Medio-lateral oblique mammogram of the right breast. 51-year-old patient.
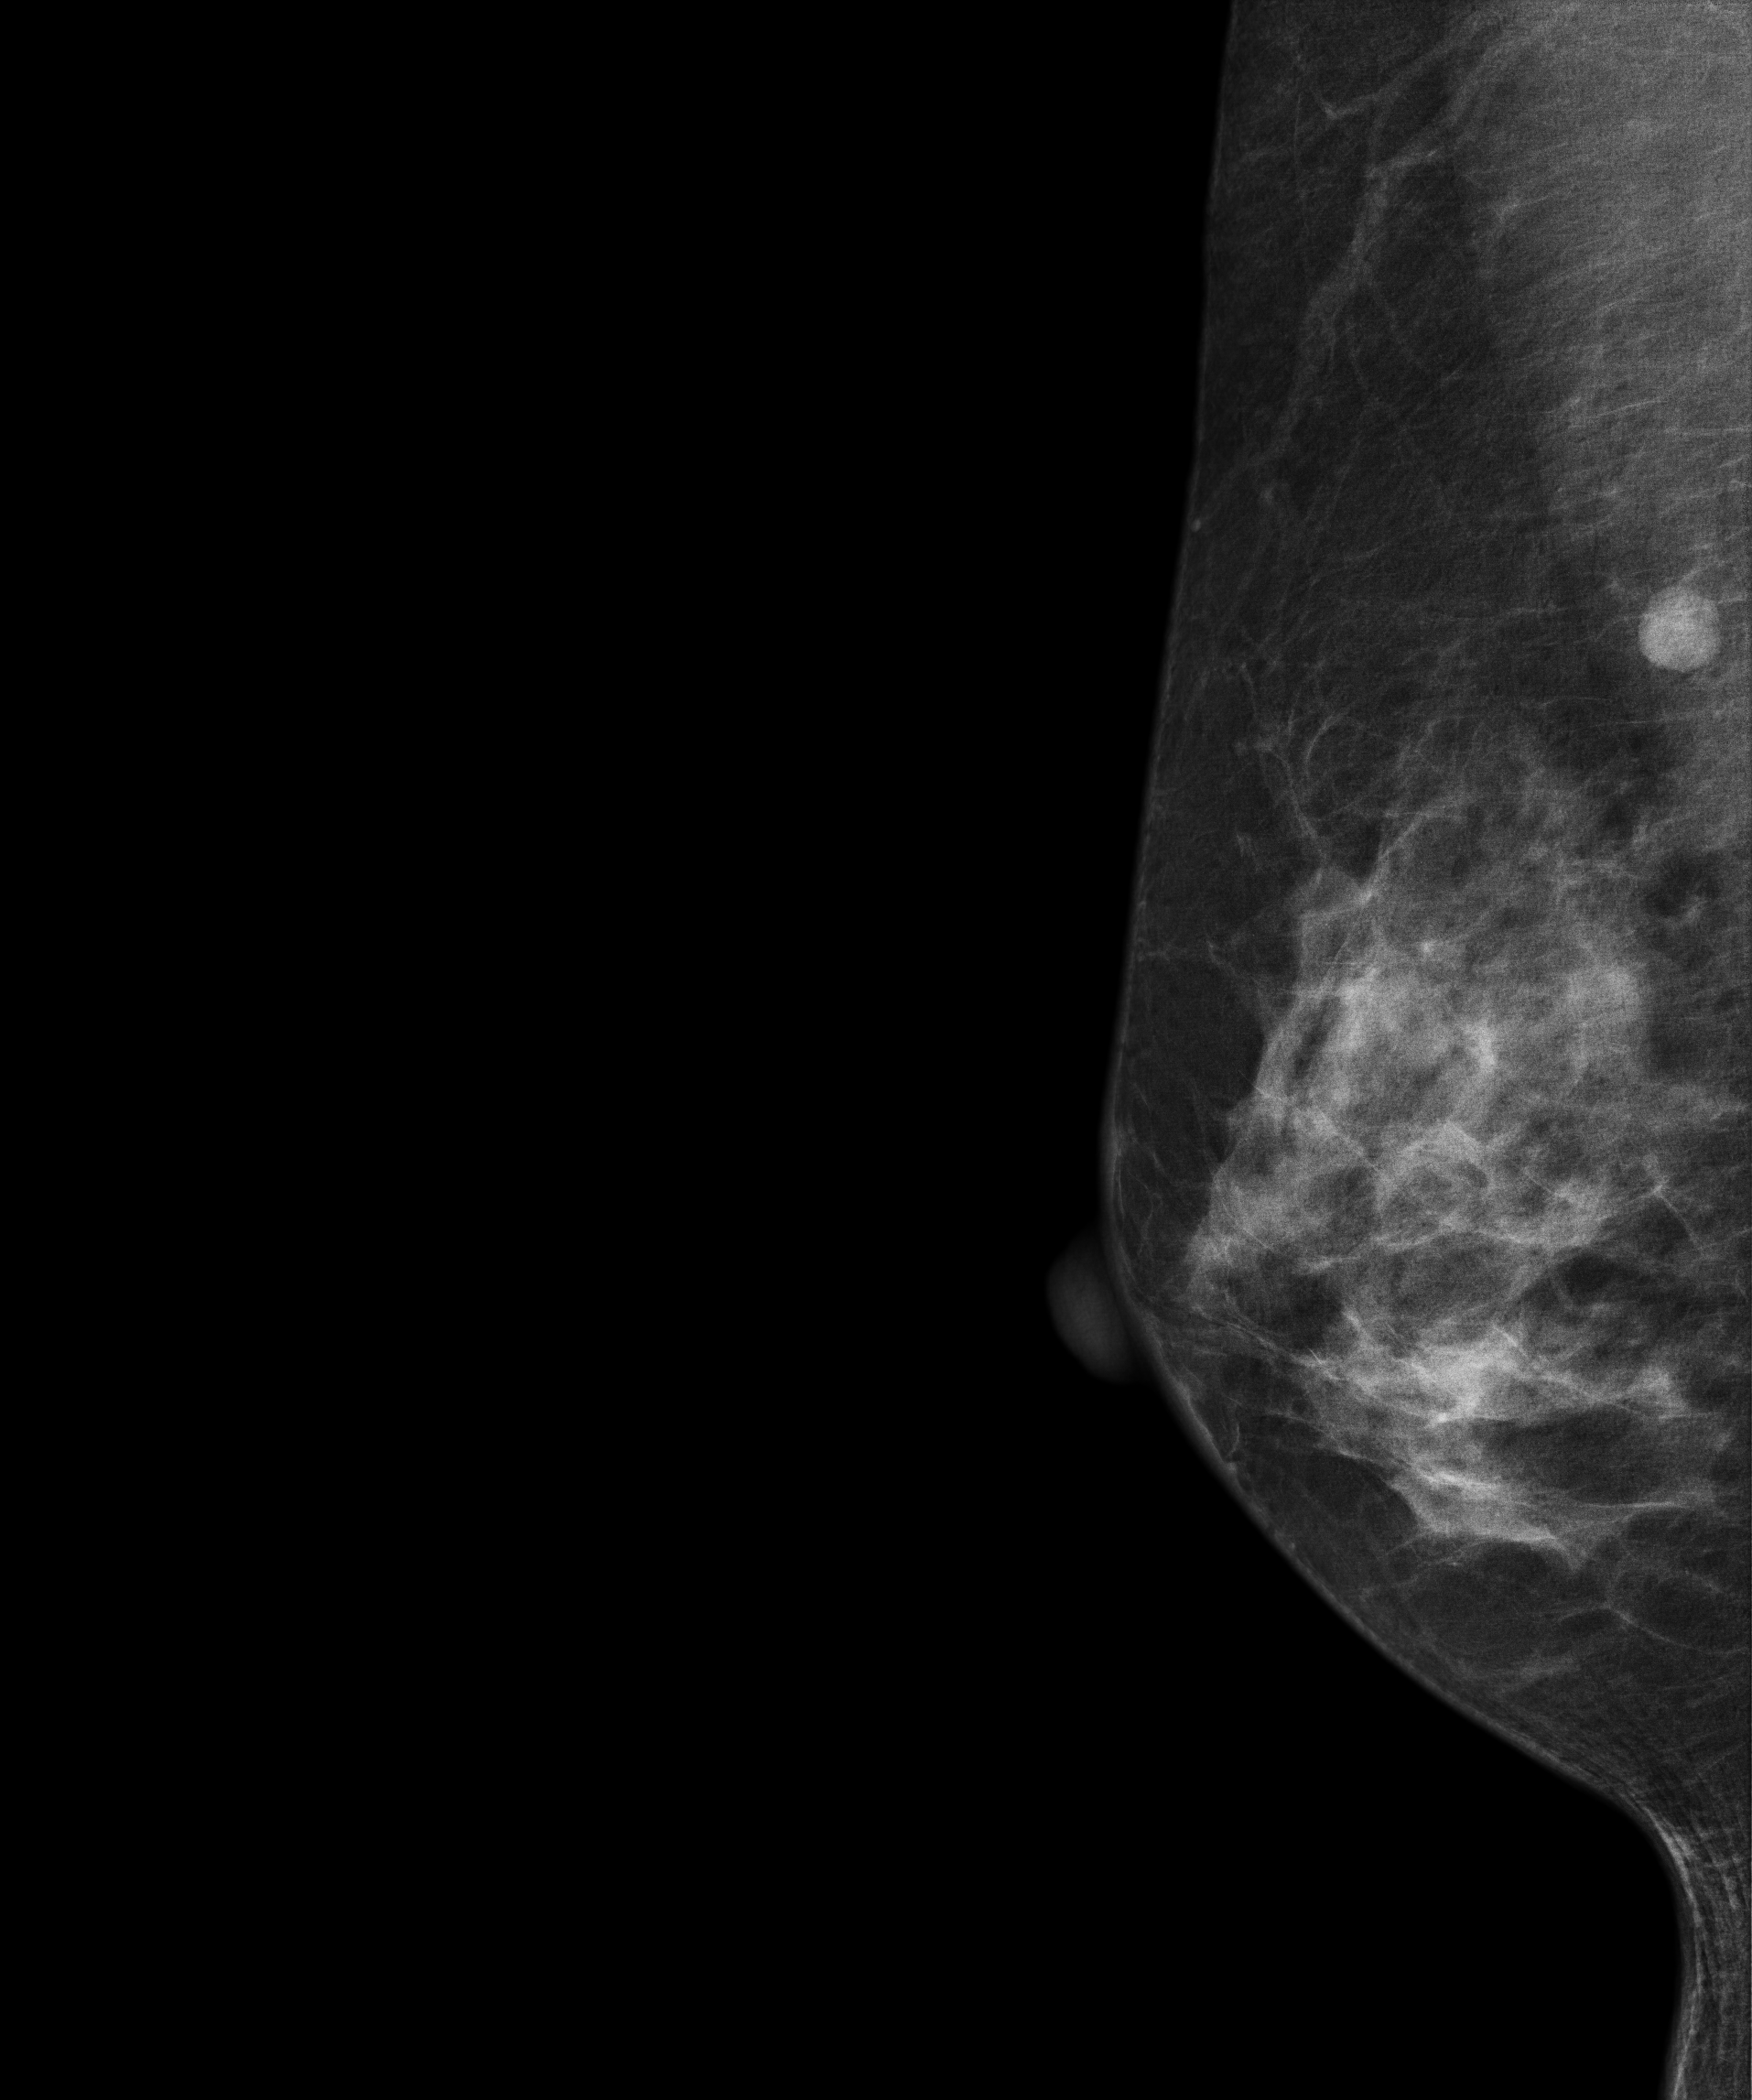
Contralateral breast — no documented abnormality on this side.